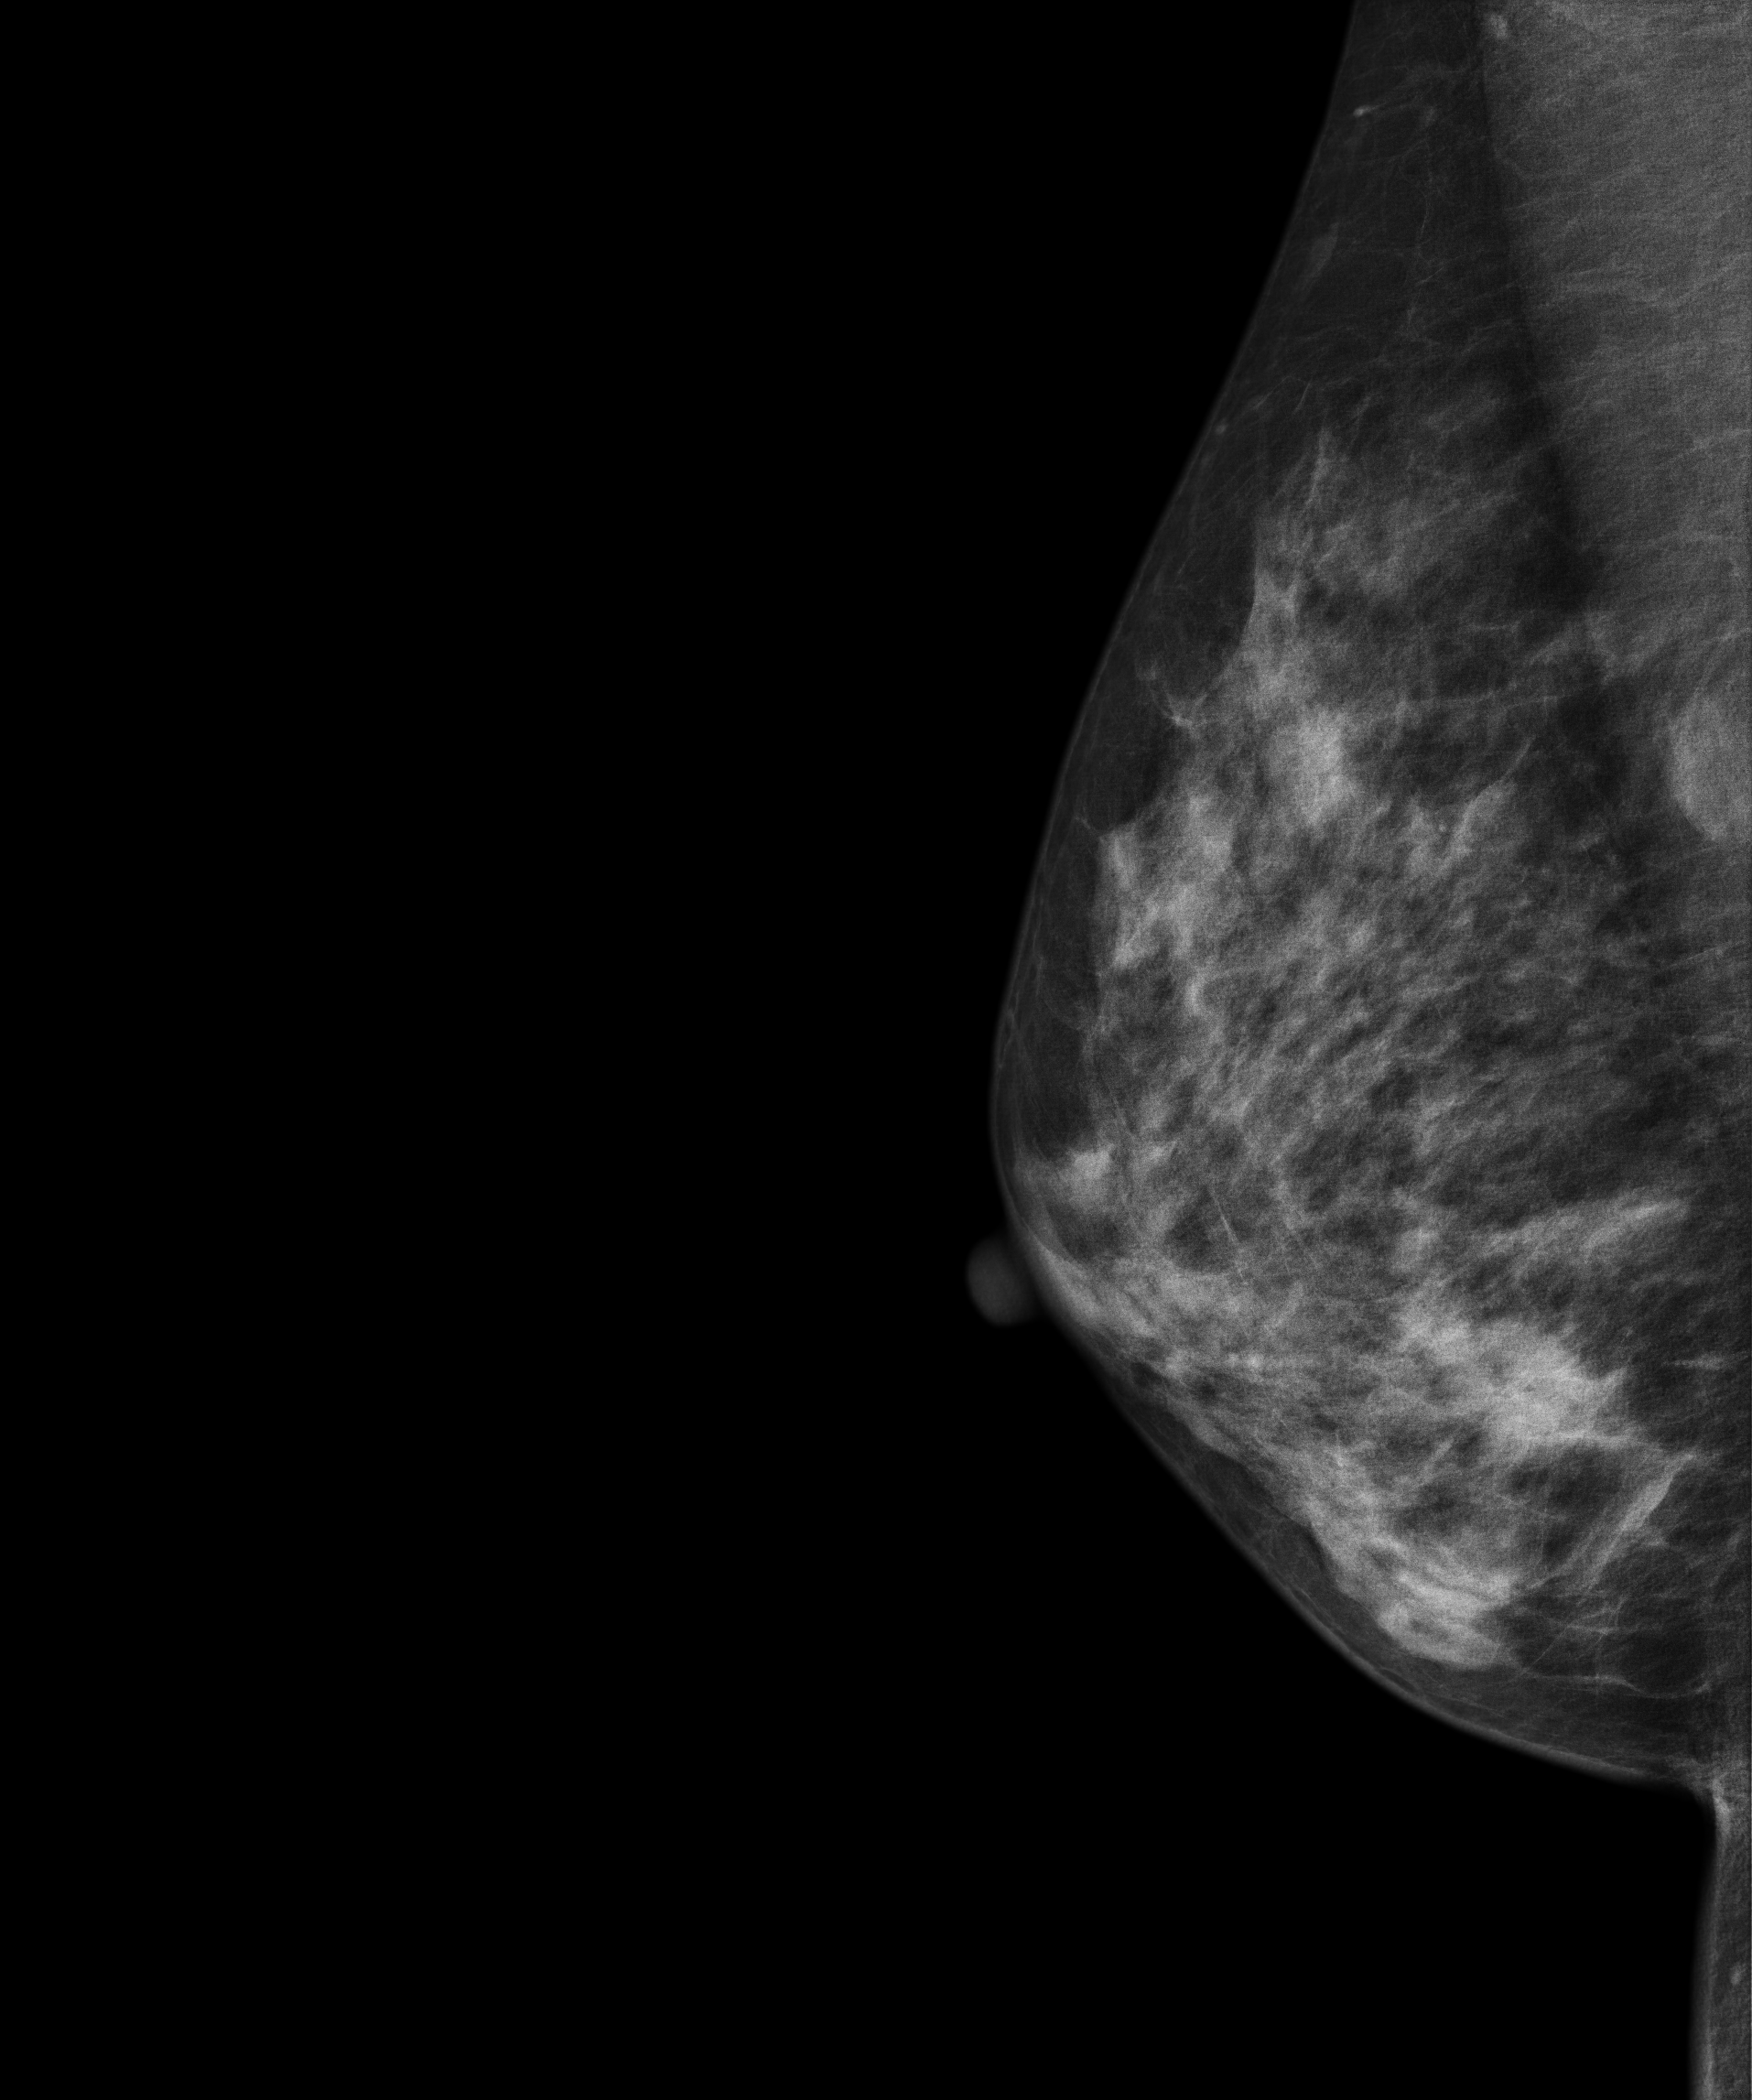
Mammogram — right MLO. 50-year-old patient.
This breast has a mass, biopsy-proven malignant.